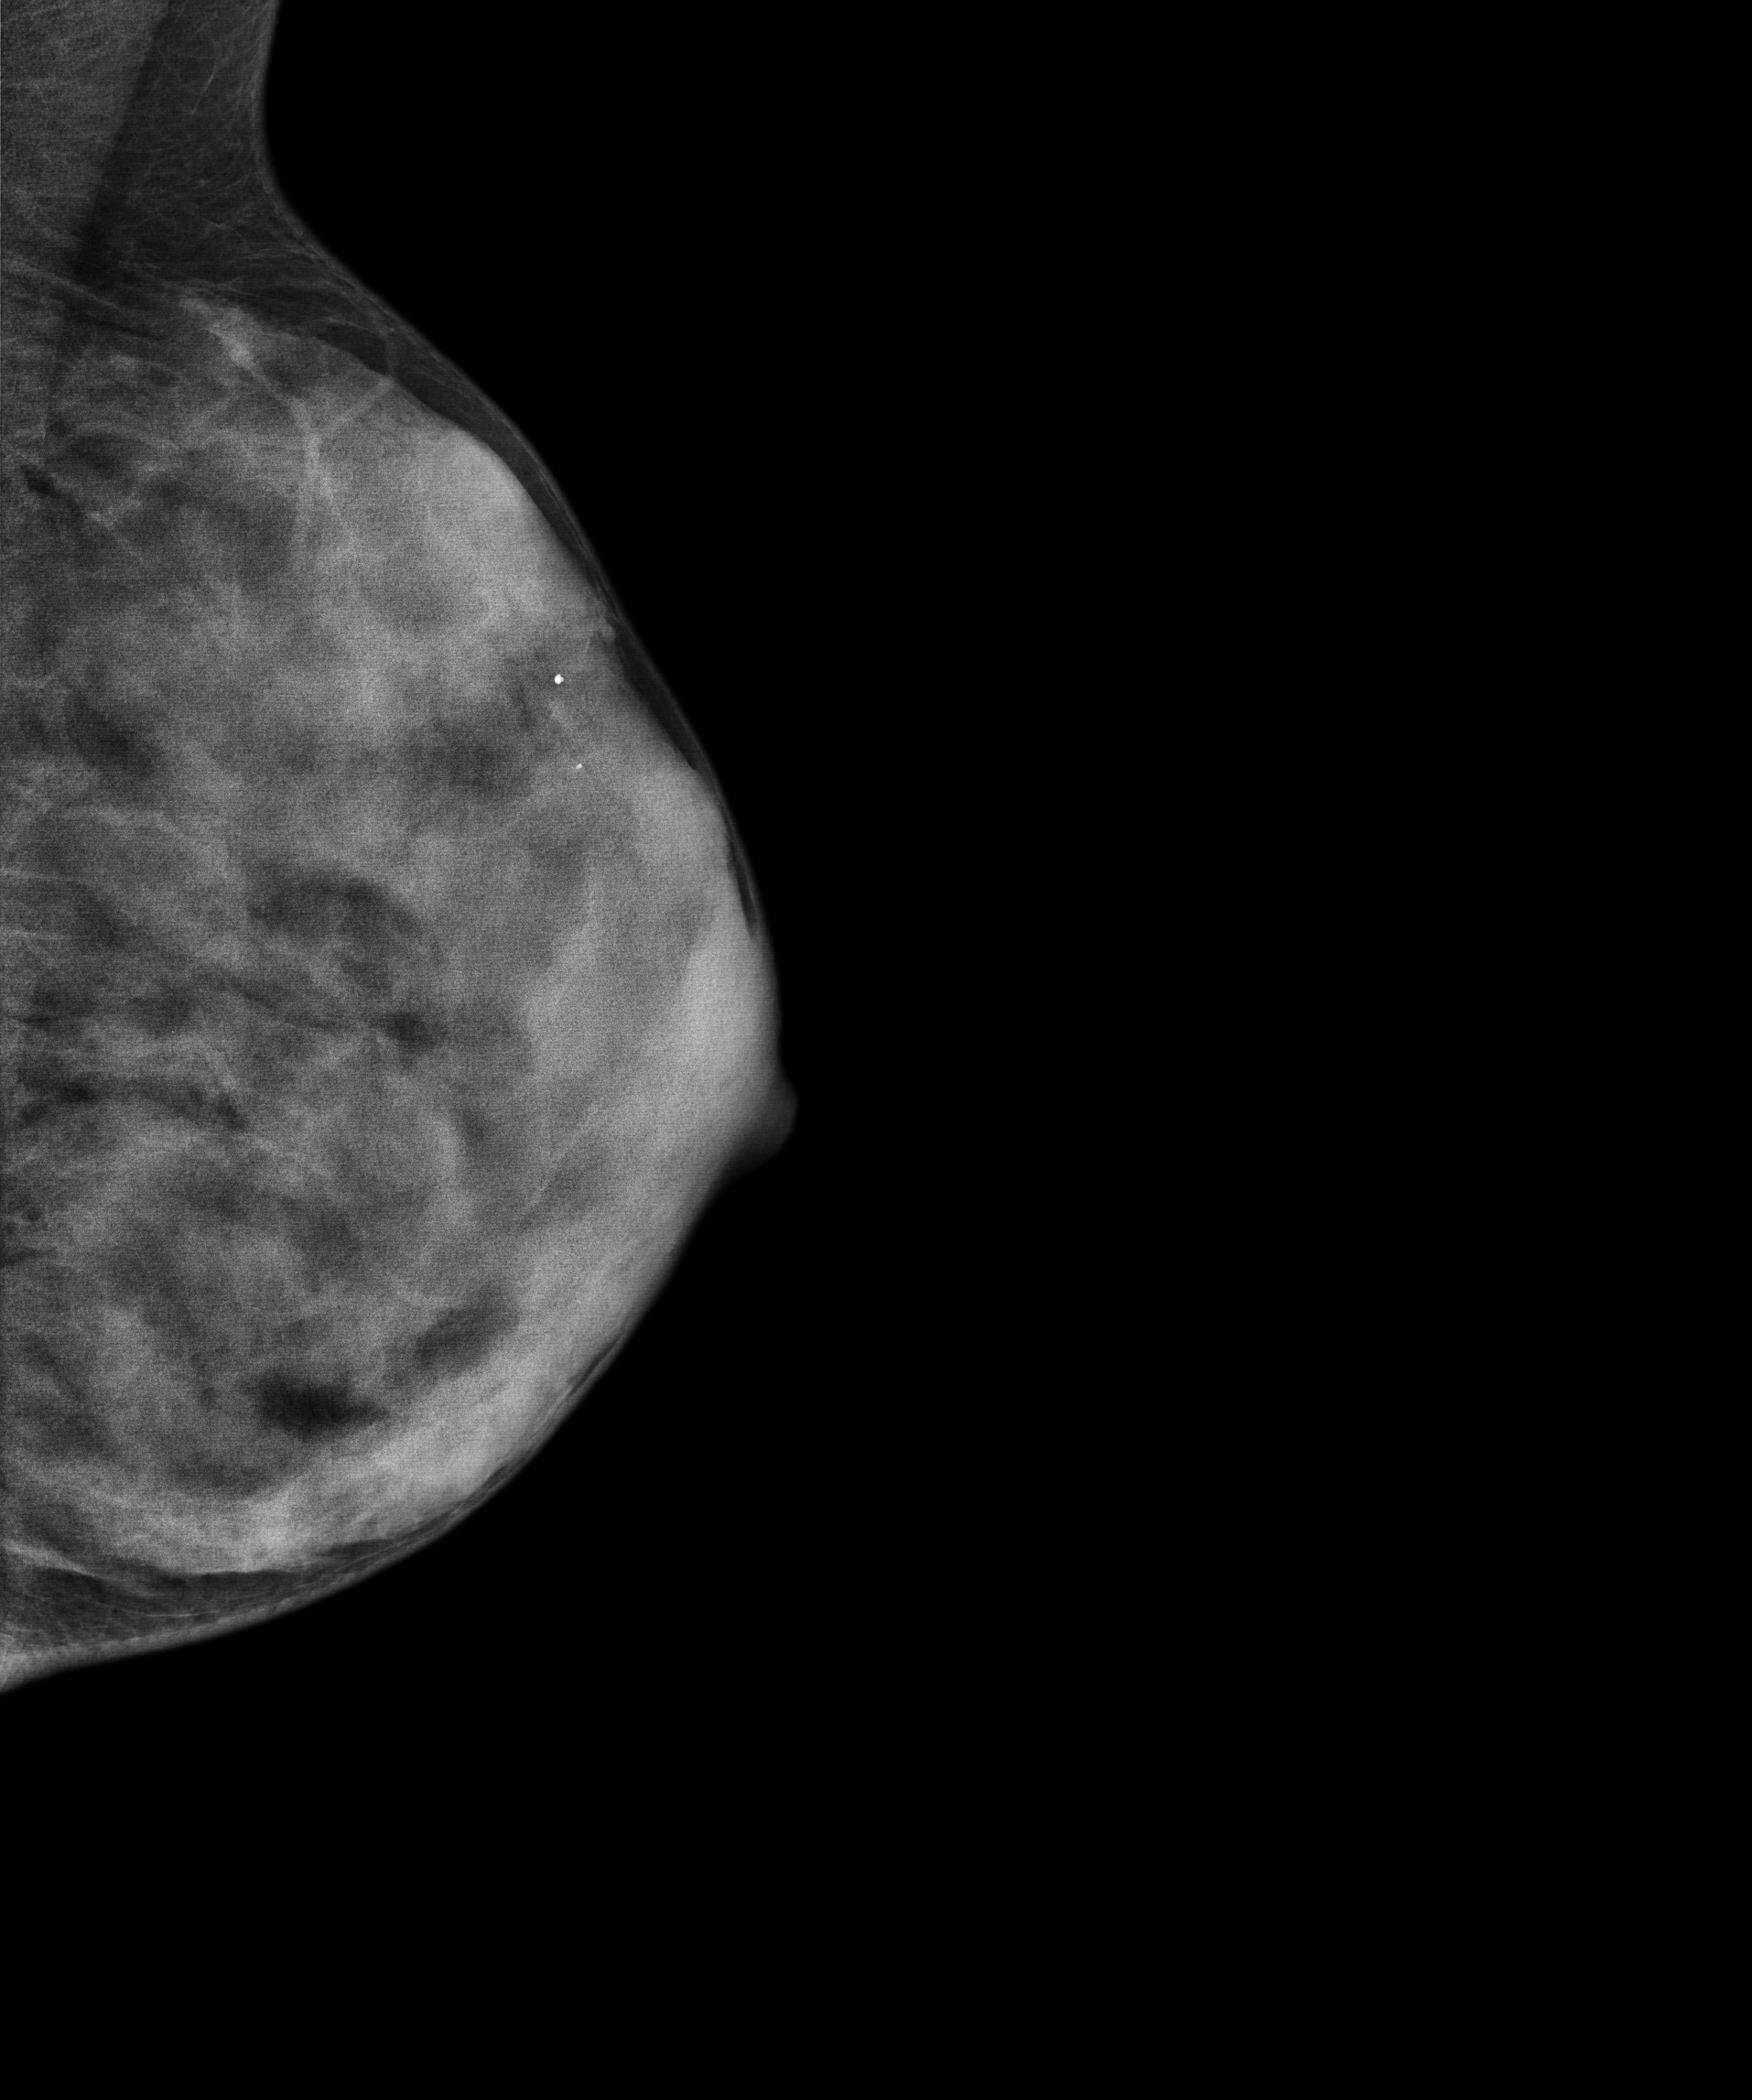
Left-breast mammogram, medio-lateral oblique. 21 y/o patient.
This breast has a mass, biopsy-confirmed benign.